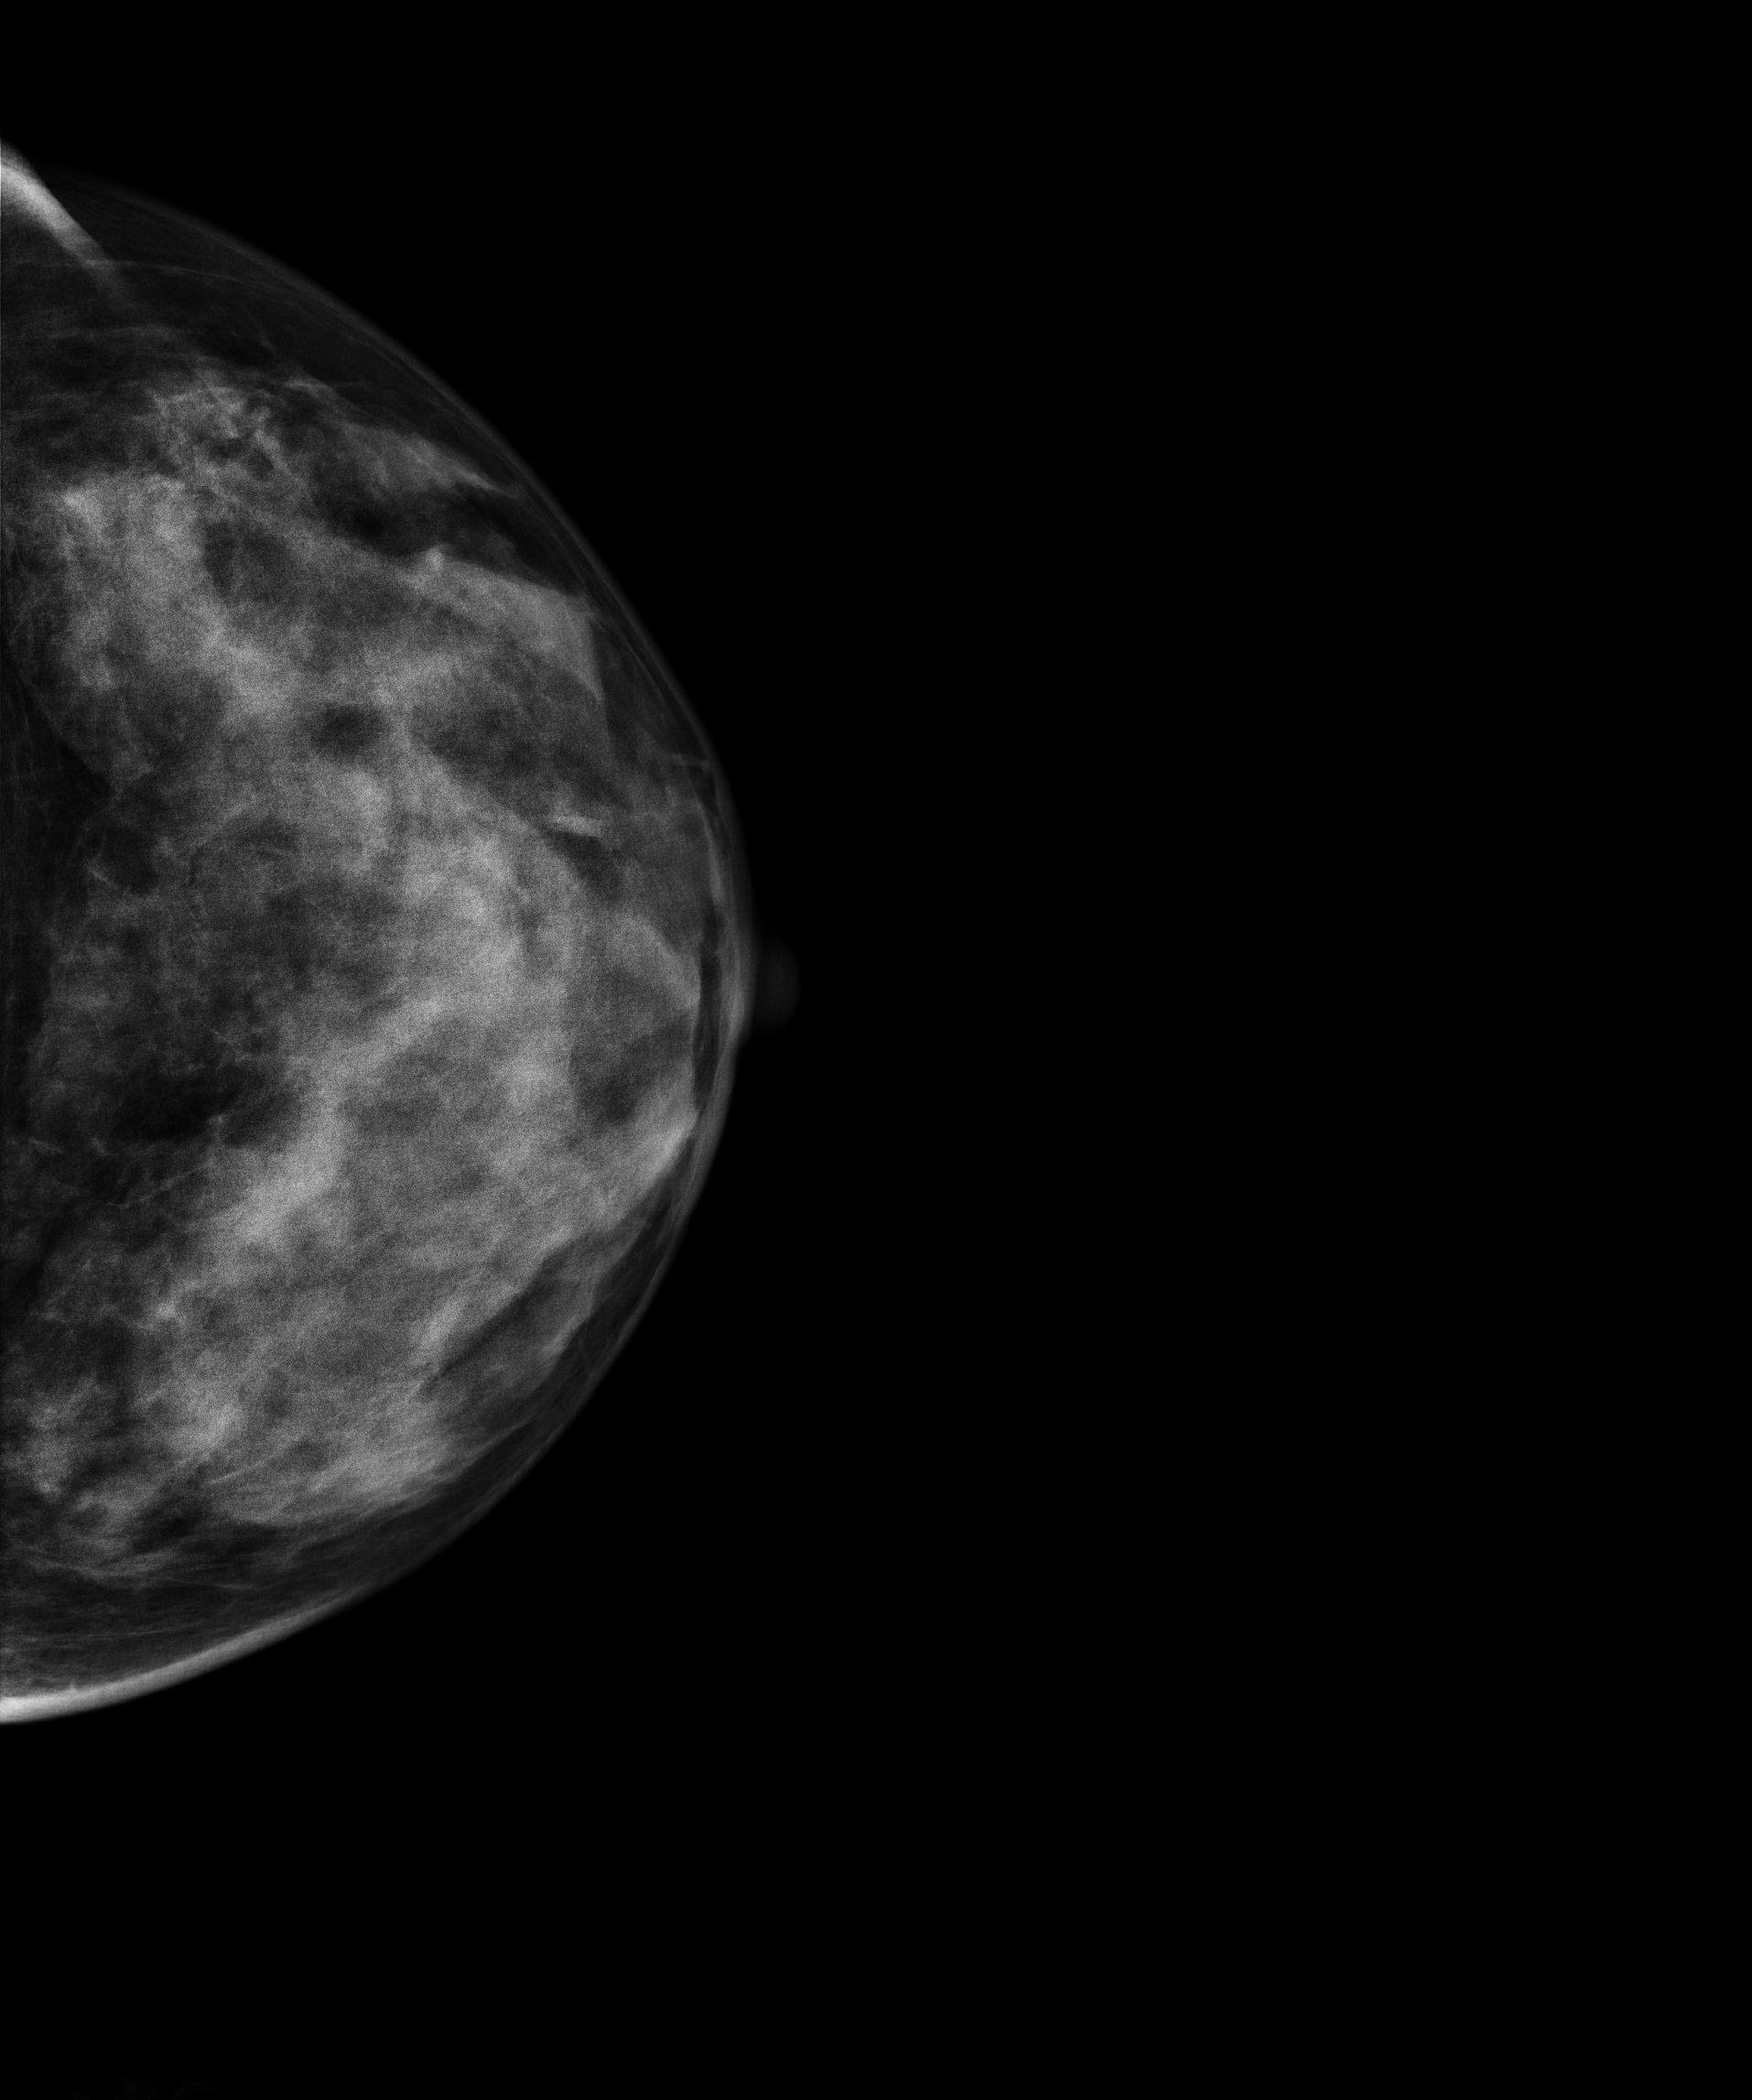
Cranio-caudal mammogram of the left breast. 41-year-old patient.
This breast has a mass, biopsy-proven malignant.